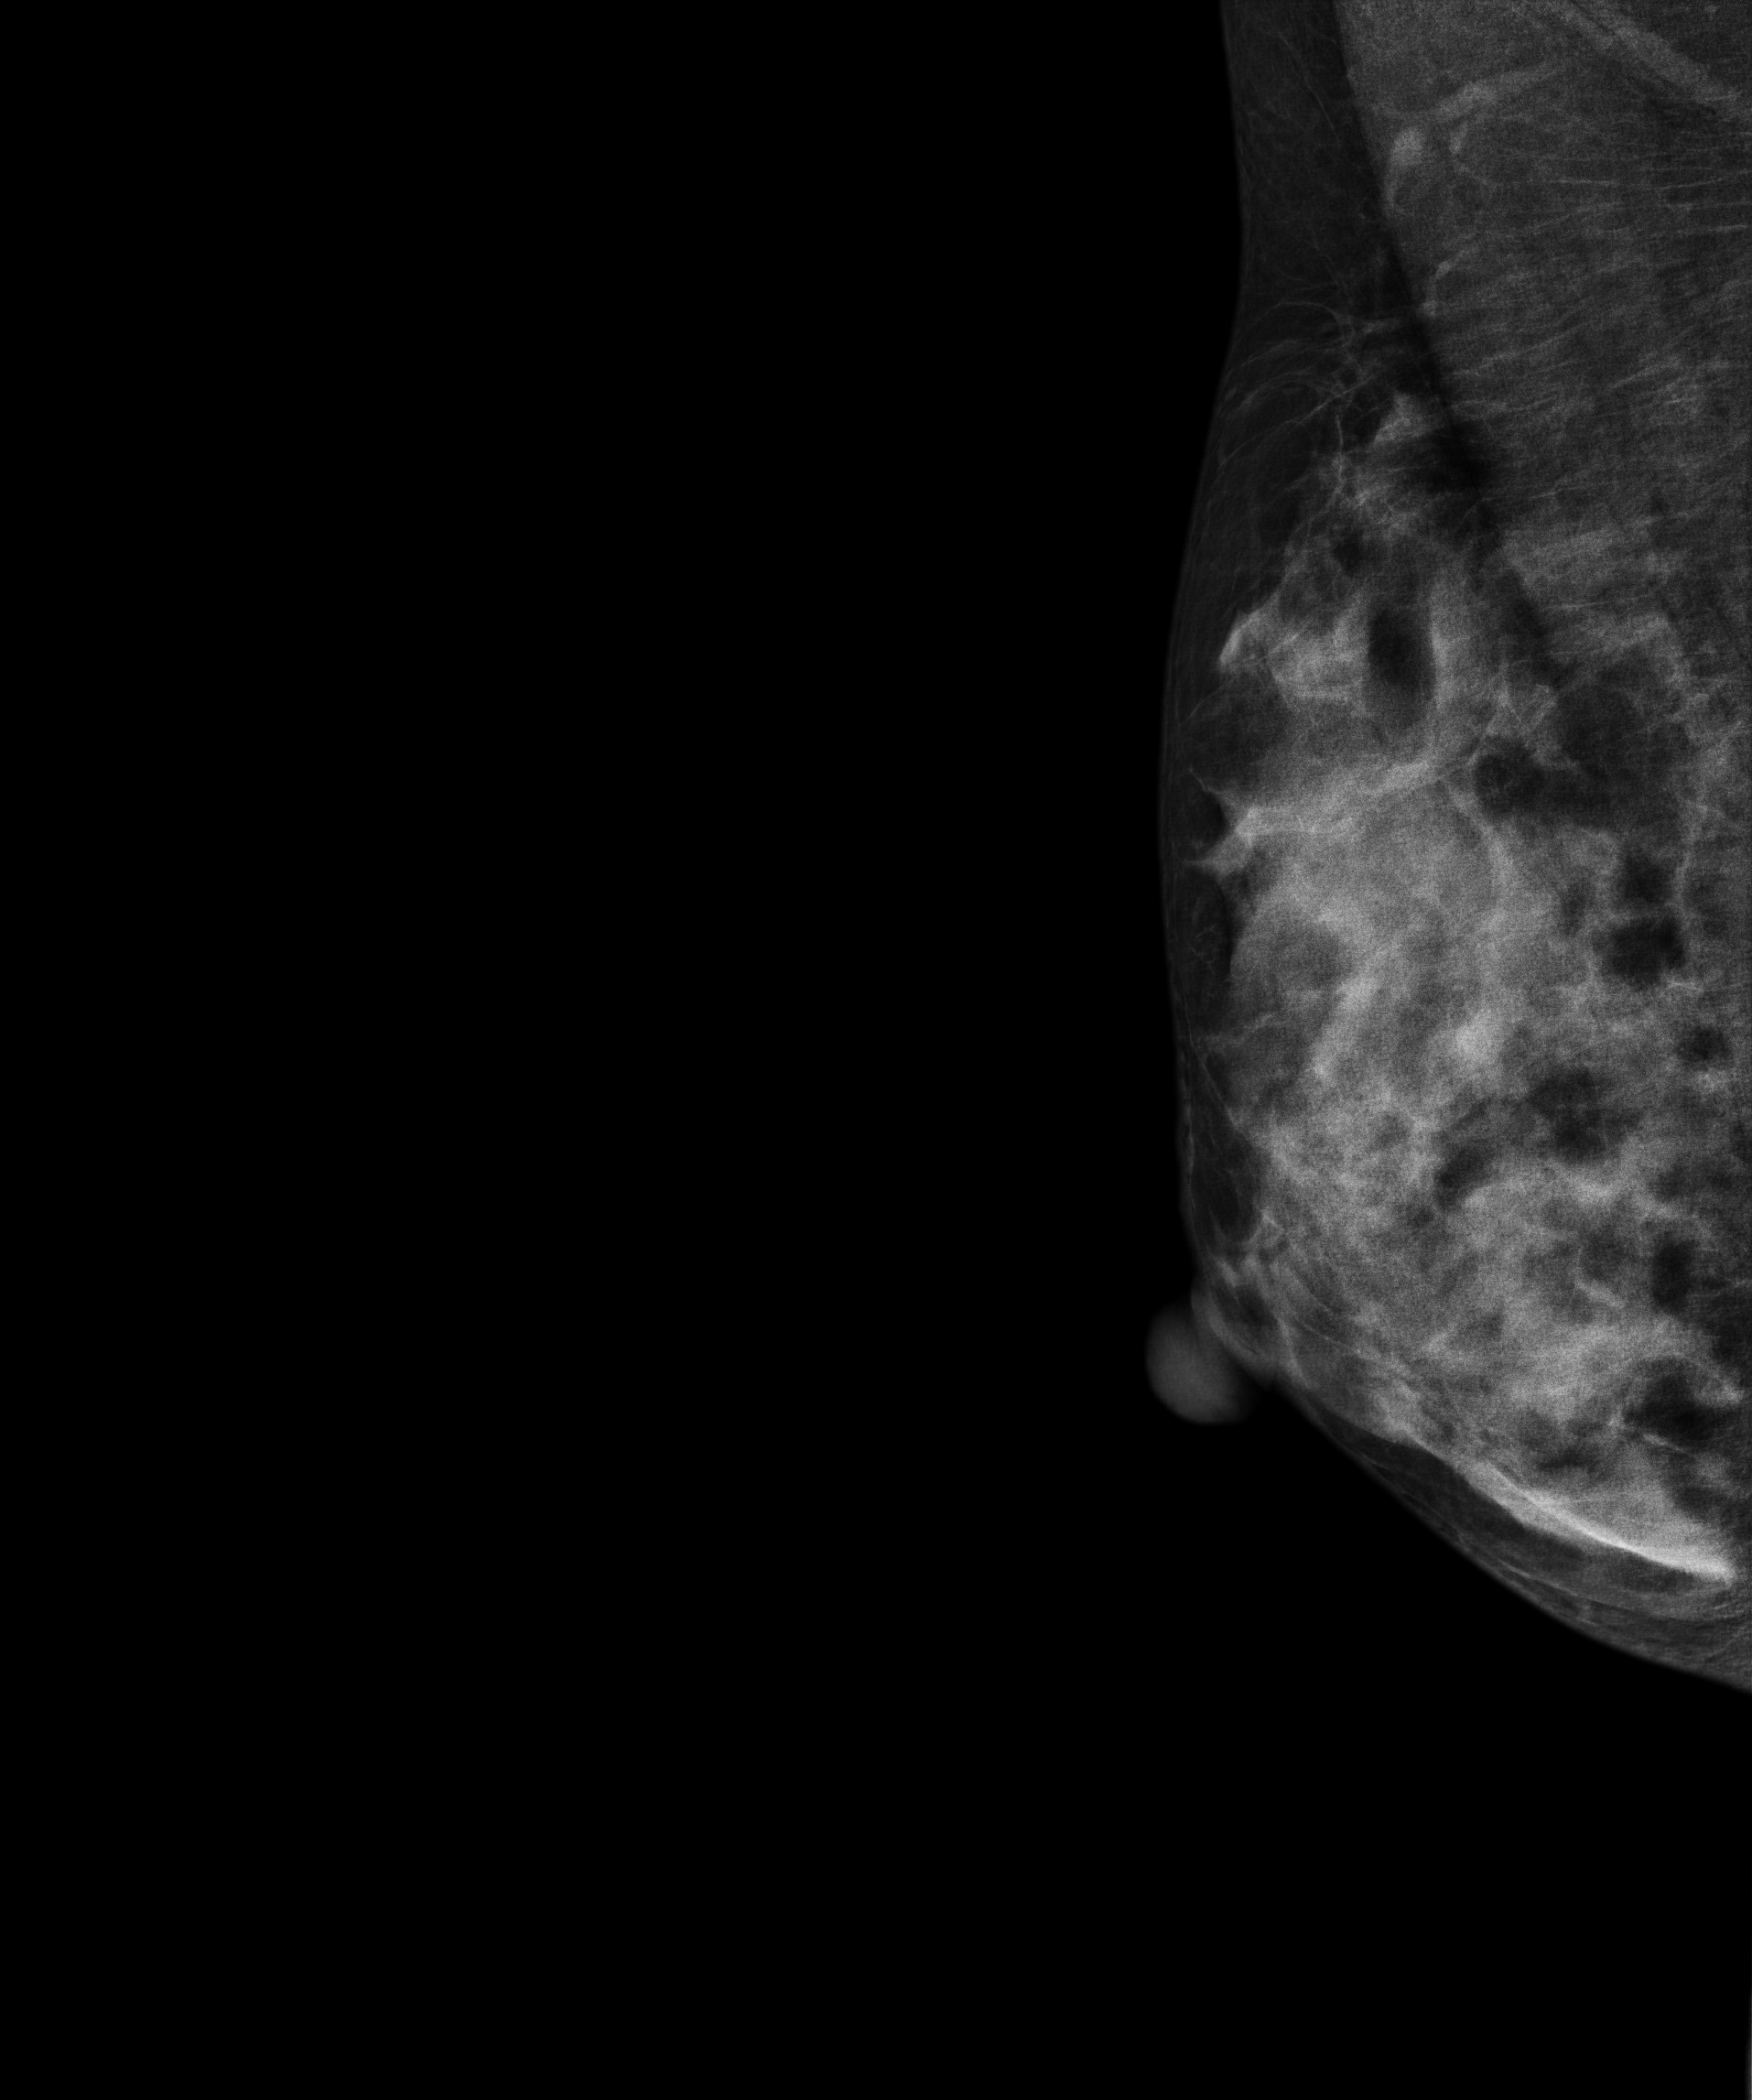
Mammogram, right breast, medio-lateral oblique view. Patient age 38.
Contralateral breast — no documented abnormality on this side.